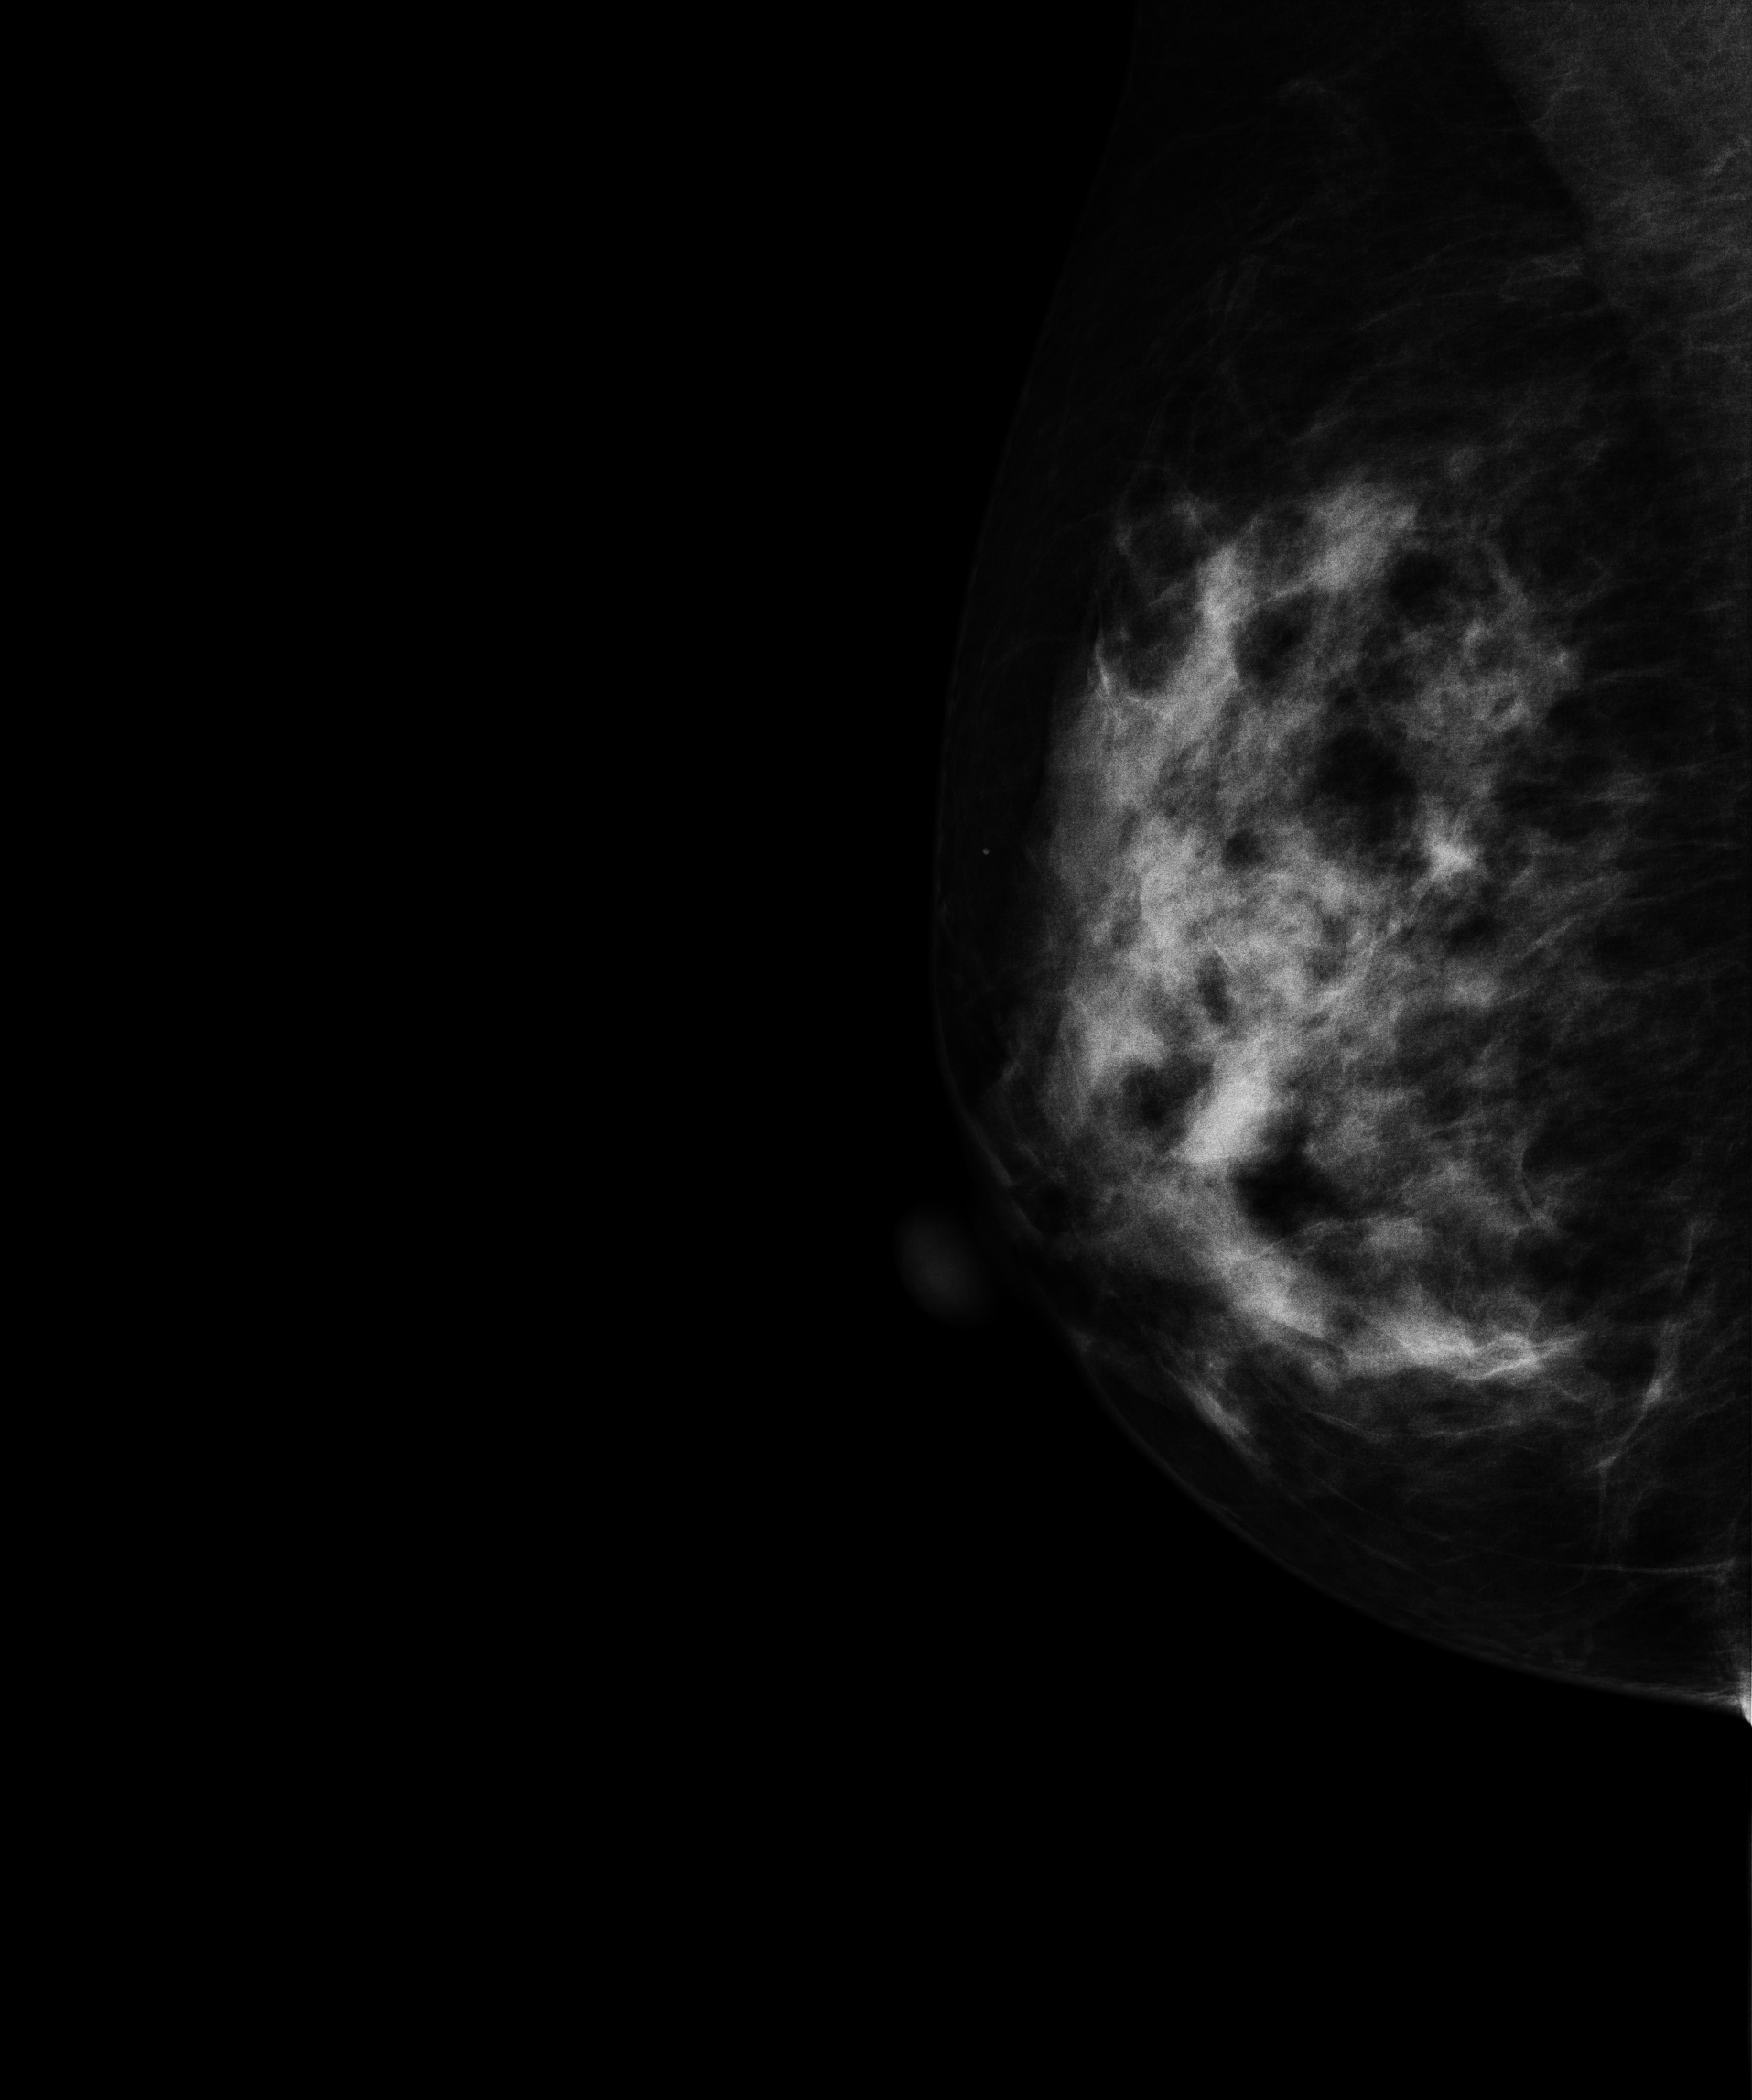
Mammogram, right breast, MLO view. 46-year-old patient.
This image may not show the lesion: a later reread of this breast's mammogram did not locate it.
This breast has a mass, biopsy-confirmed benign.